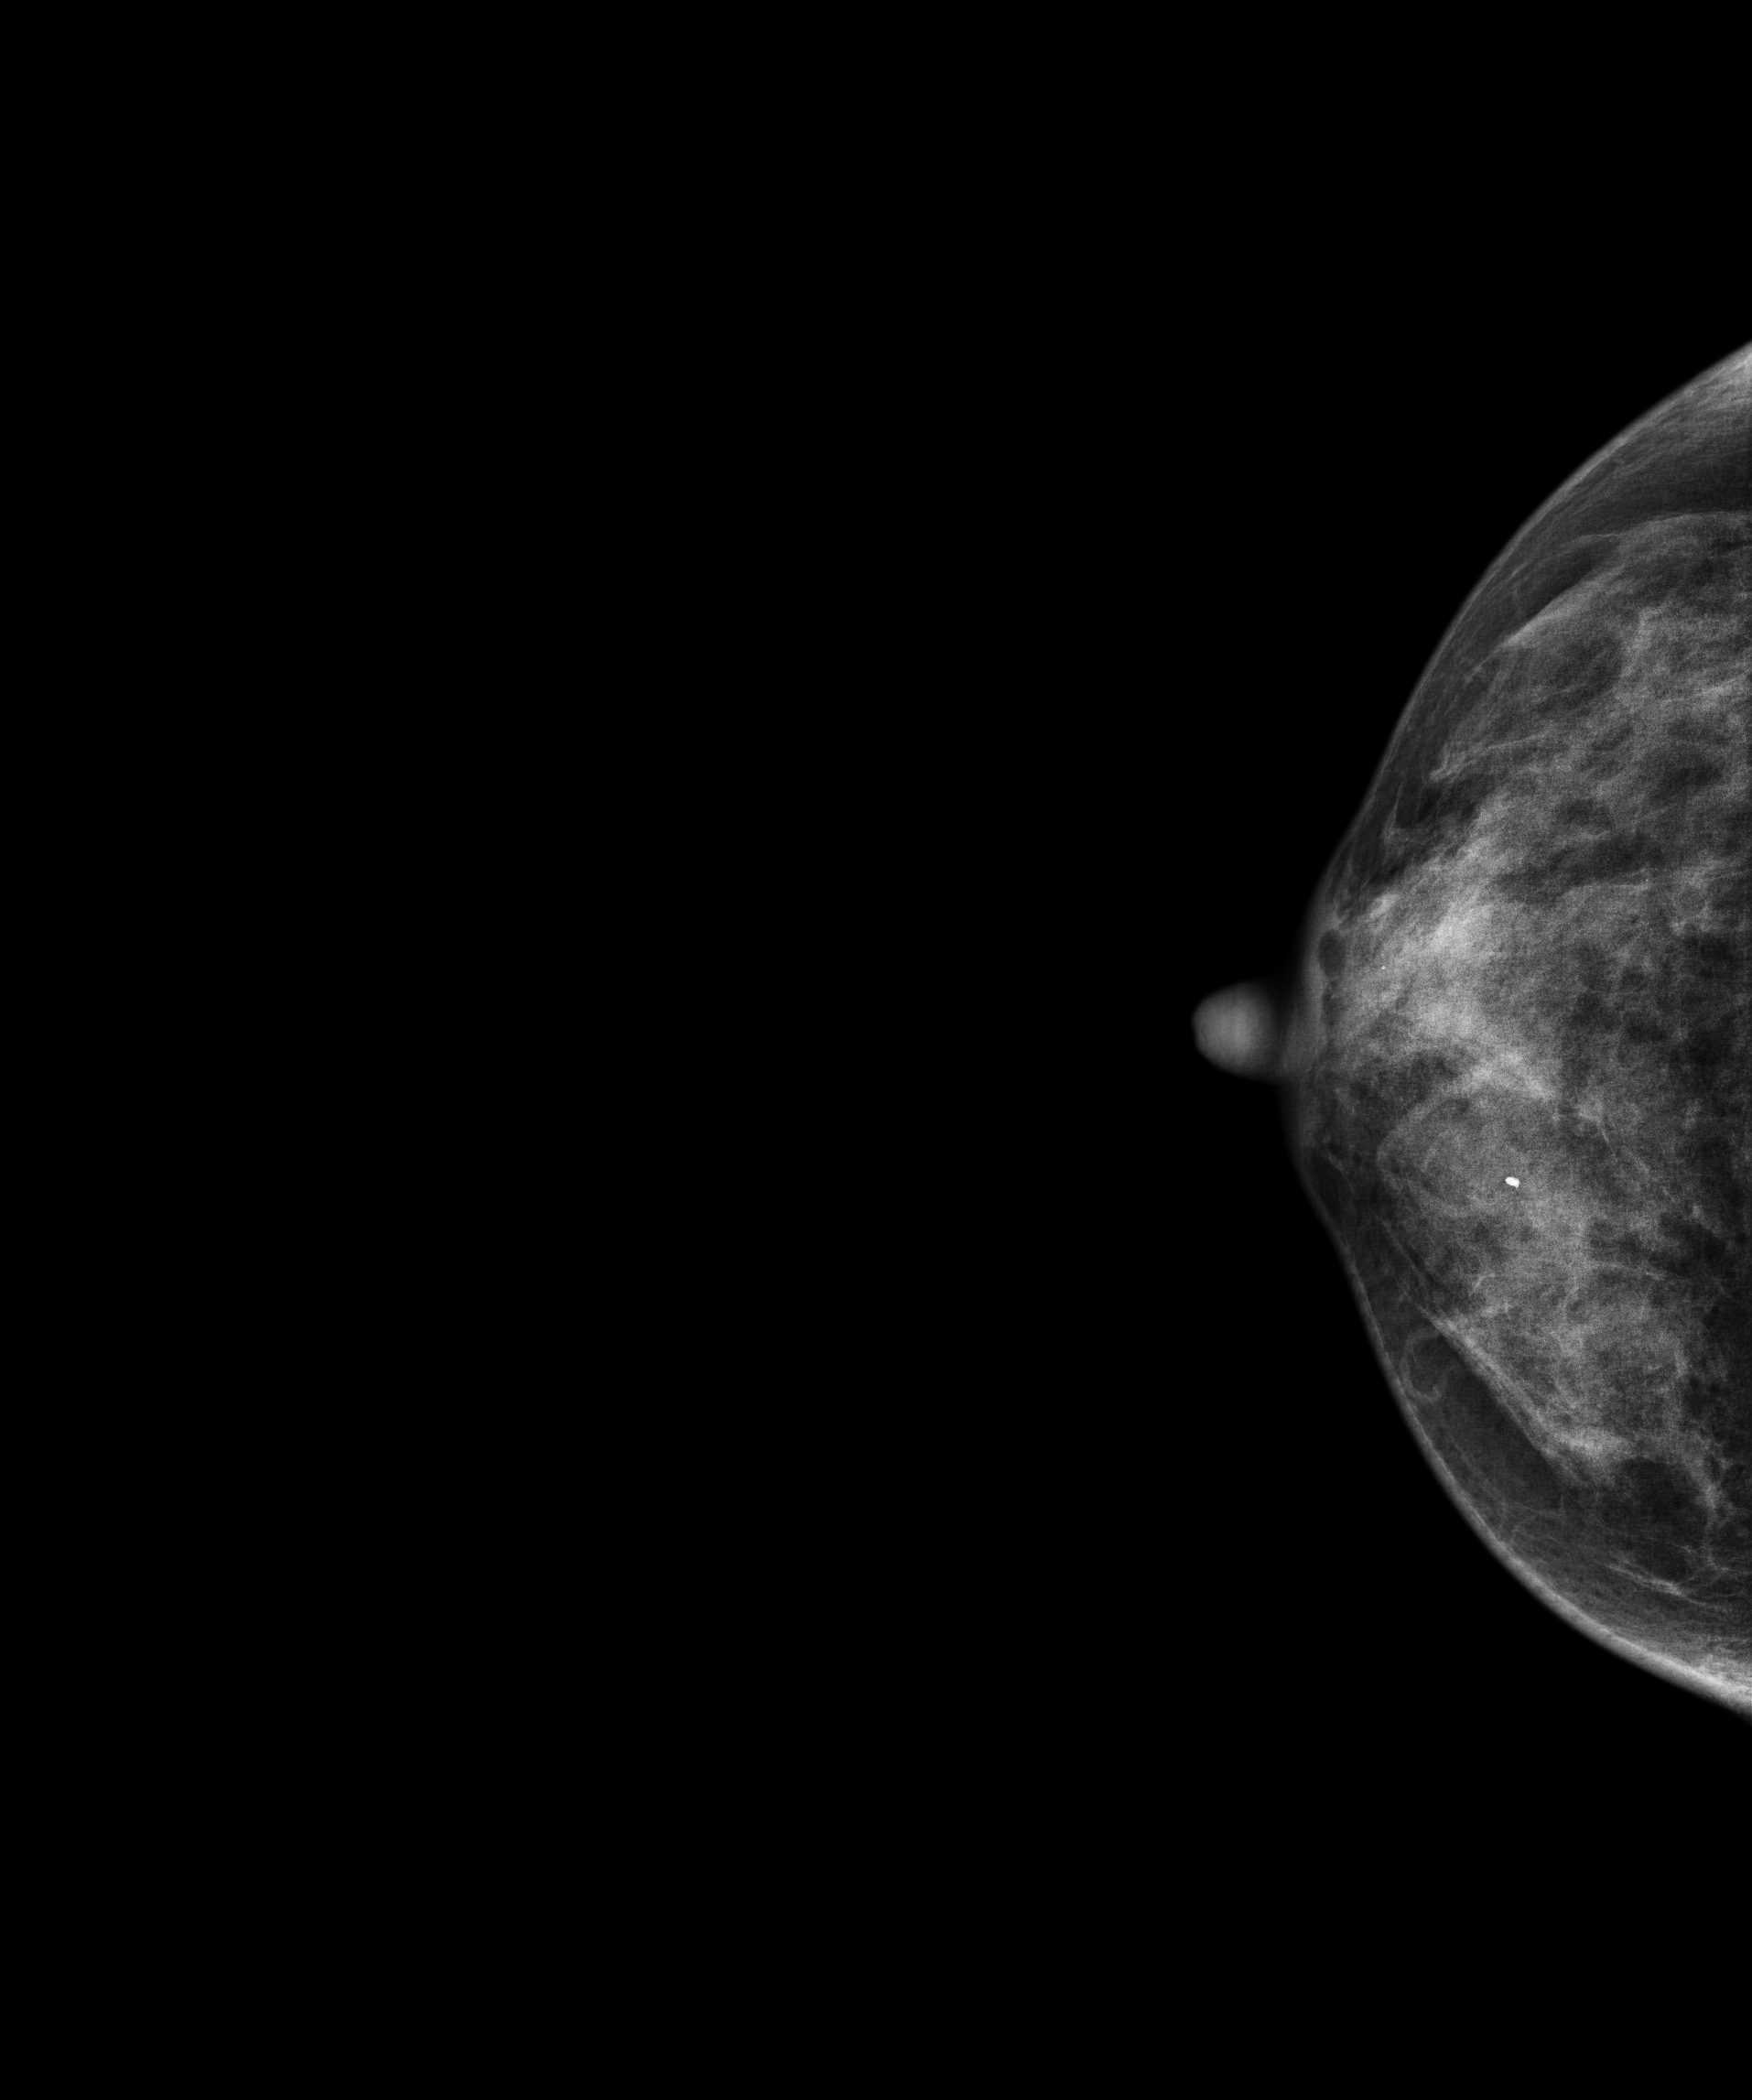
Mammogram — right CC. 44 y/o patient.
This breast has calcifications, biopsy-confirmed benign.